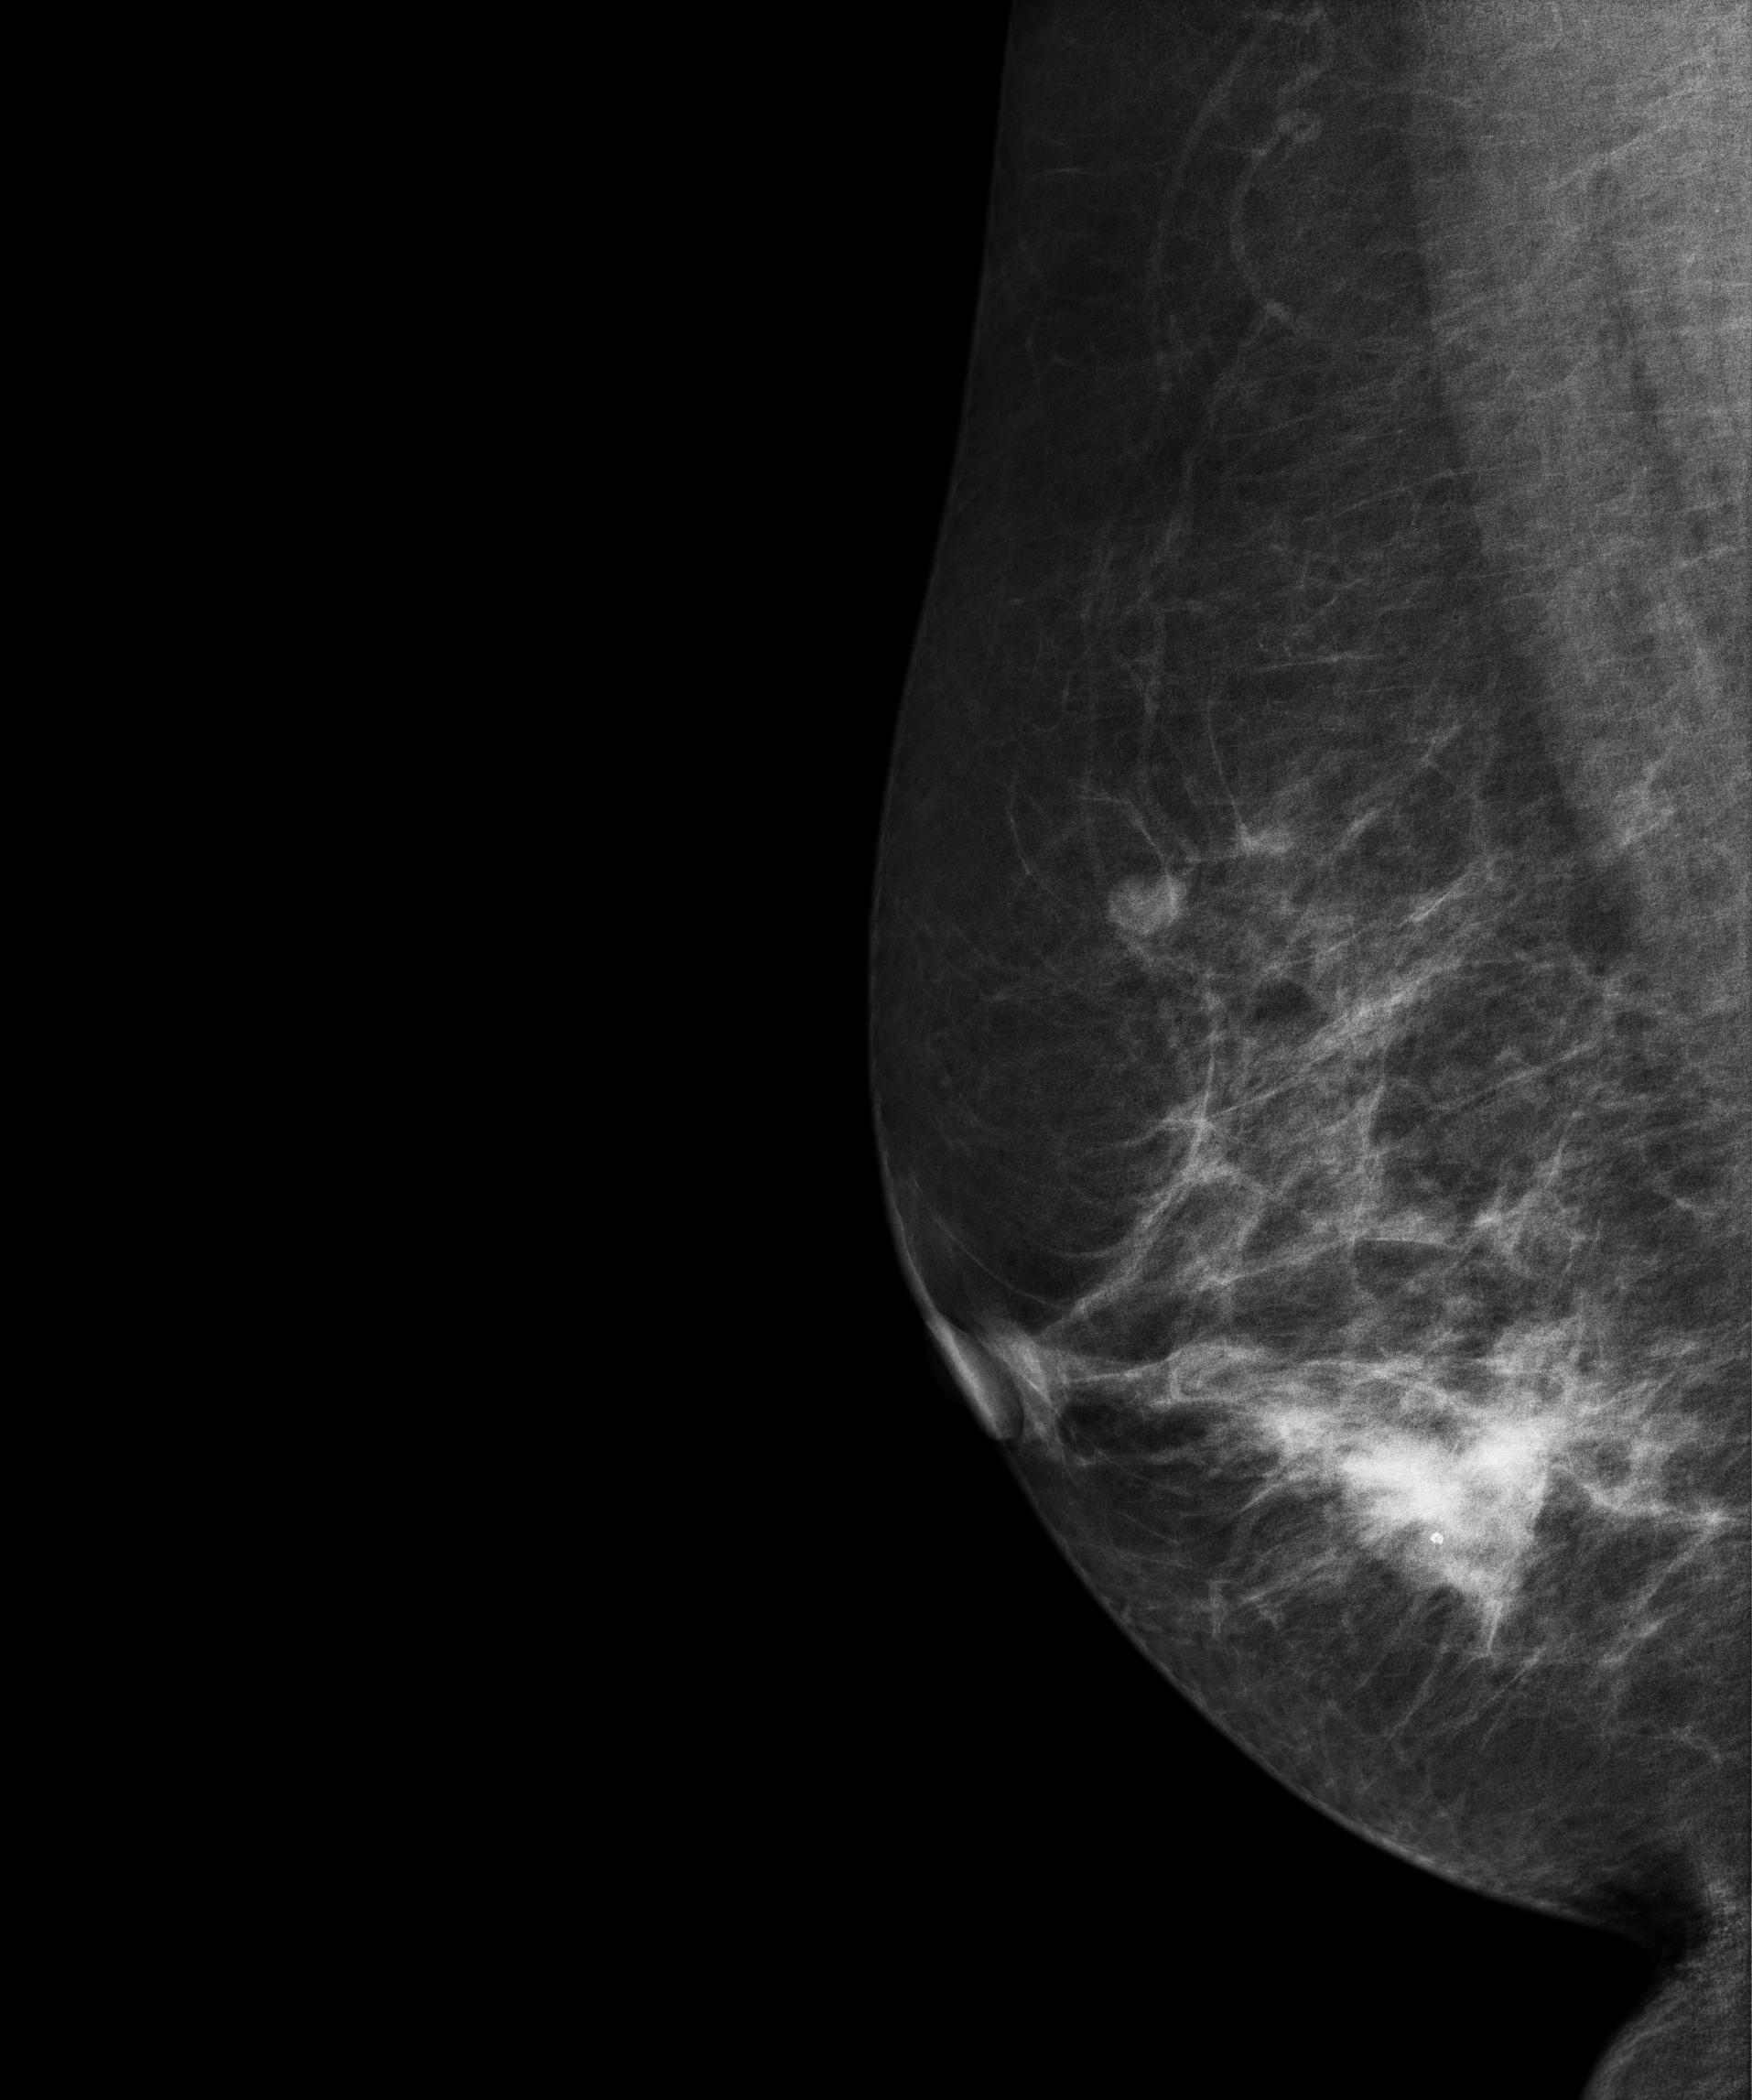
Mammogram, right breast, medio-lateral oblique view. Patient age 59.
This breast has a mass, histologically confirmed malignant. Molecular subtype: HER2-enriched.